MLO mammogram of the left breast. 59 y/o patient.
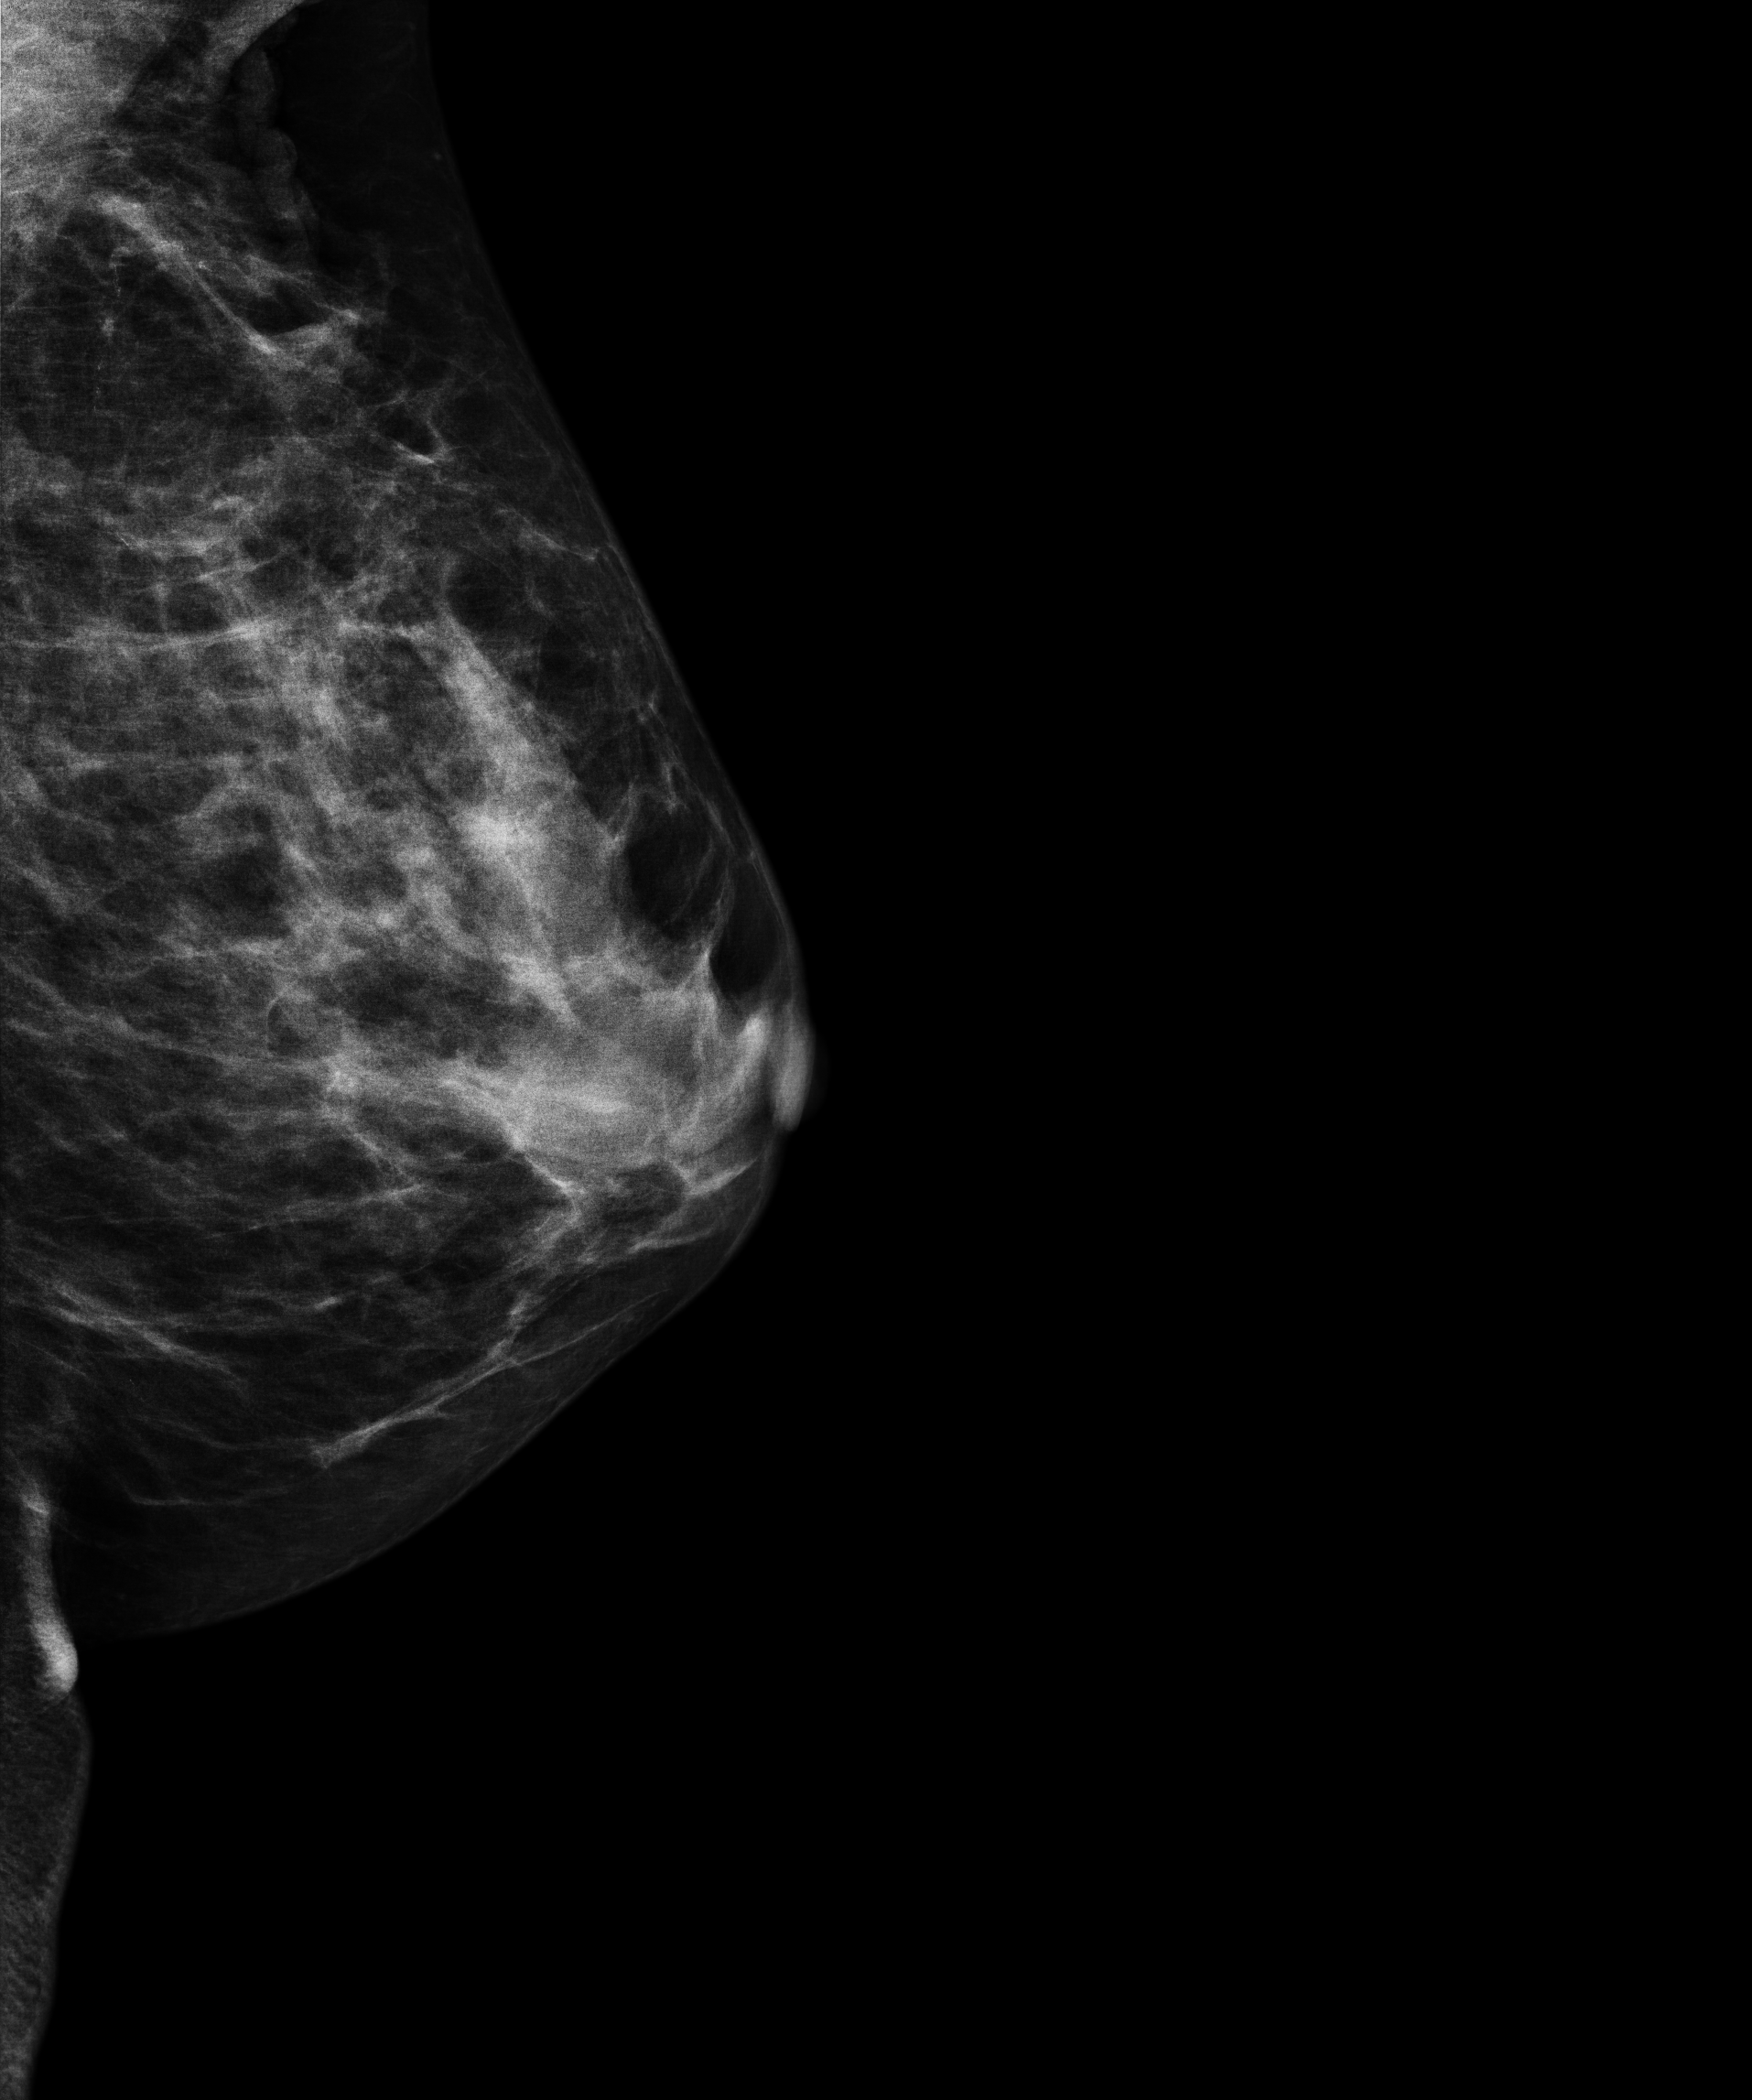
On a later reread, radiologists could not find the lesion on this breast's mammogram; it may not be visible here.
This breast has a mass, biopsy-confirmed malignant. Molecular subtype: luminal B.